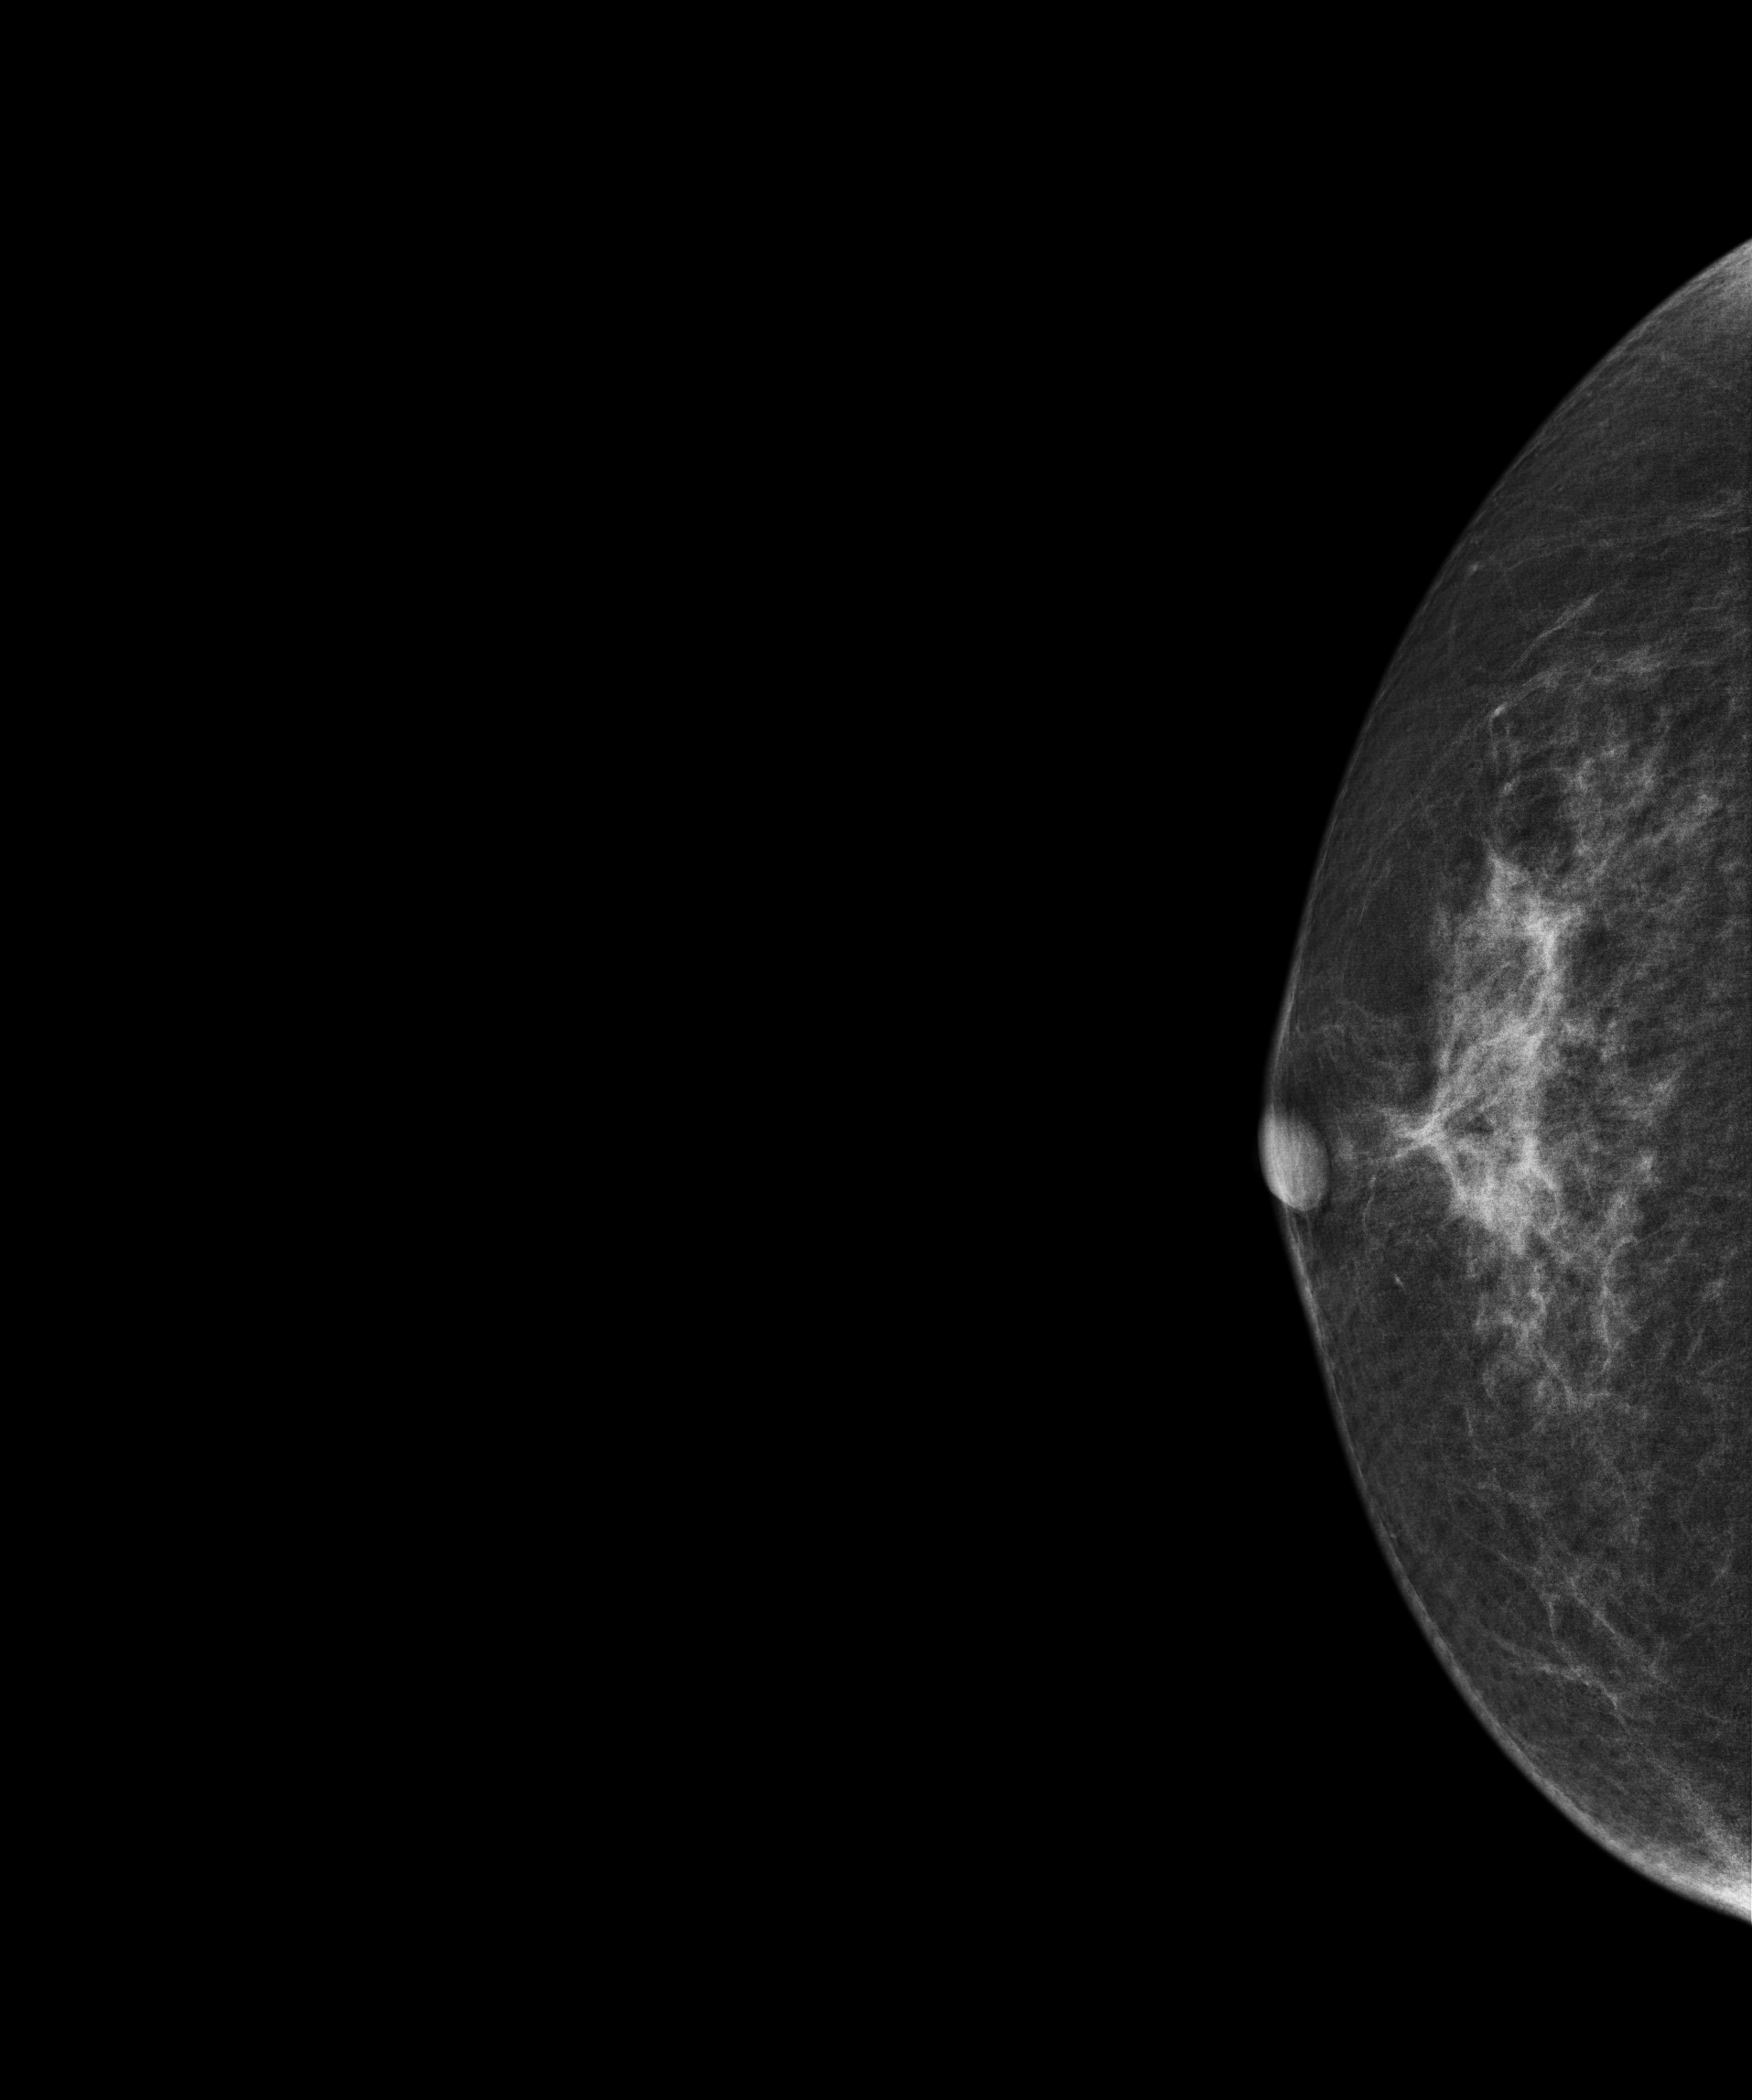
Mammogram, right breast, CC view. Patient age 61.
Contralateral breast — no documented abnormality on this side.